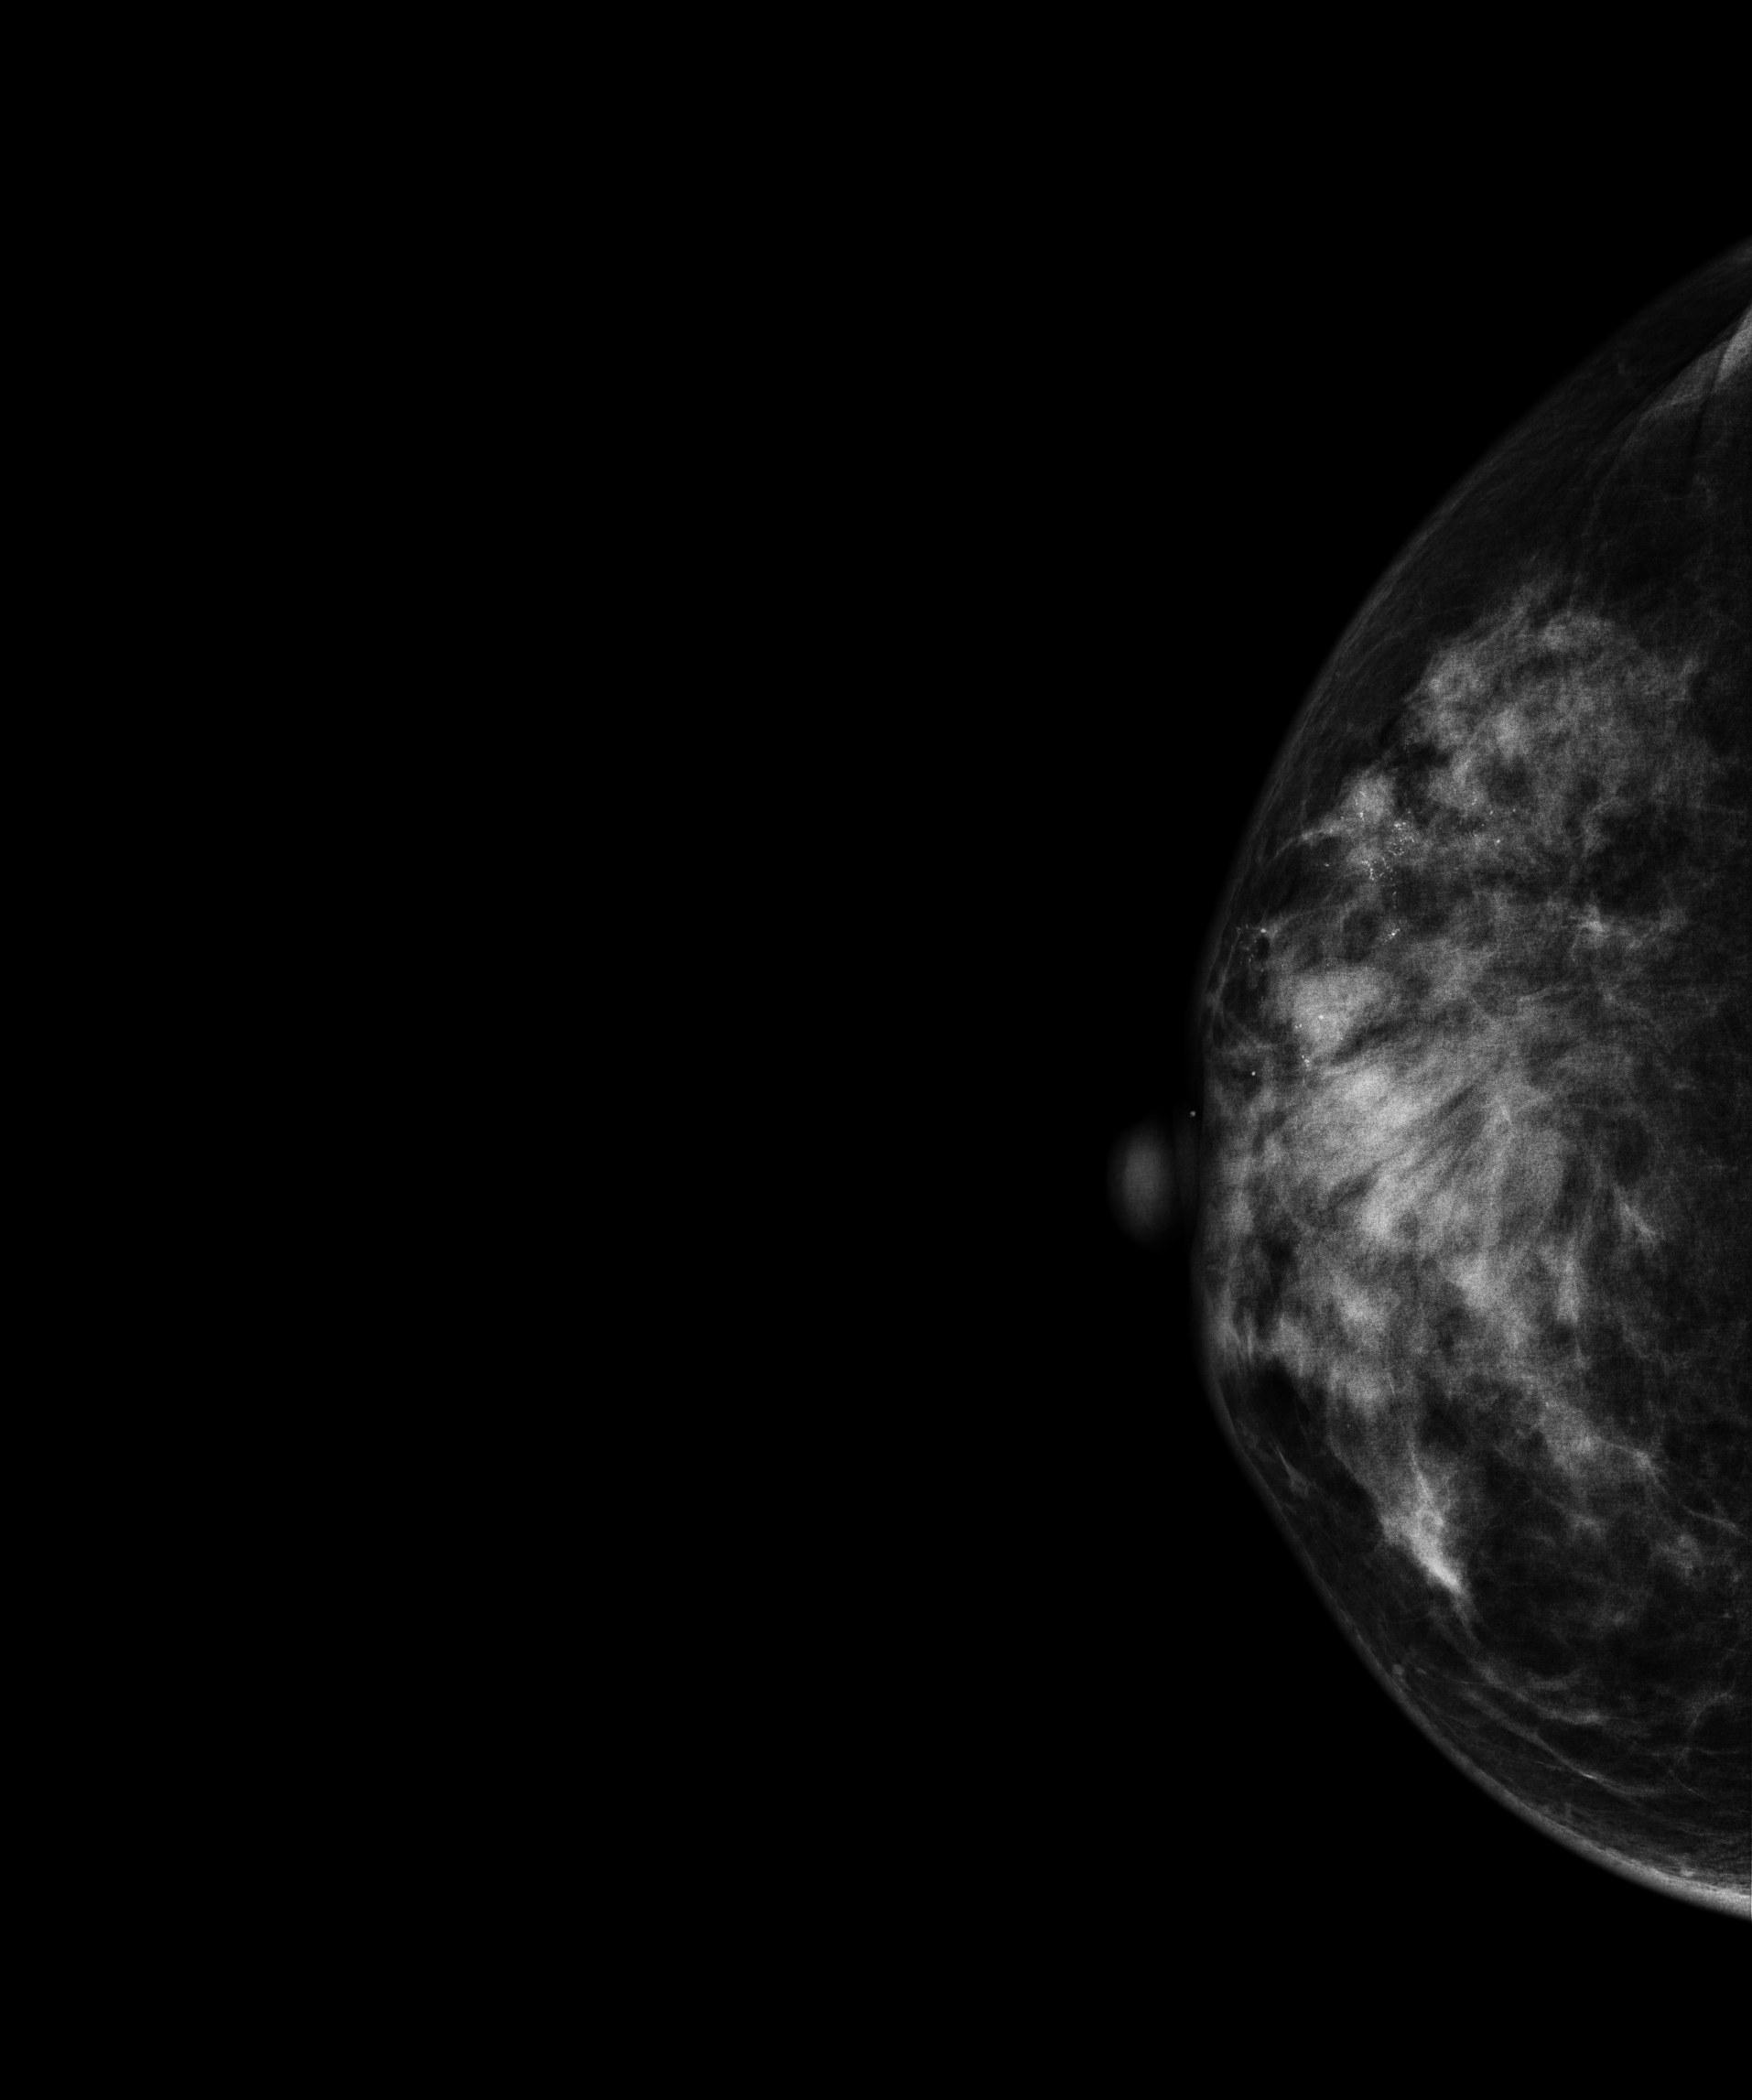
Right-breast mammogram, CC. 50 y/o patient.
This breast has a mass and calcifications, biopsy-confirmed malignant. Molecular subtype: luminal B.